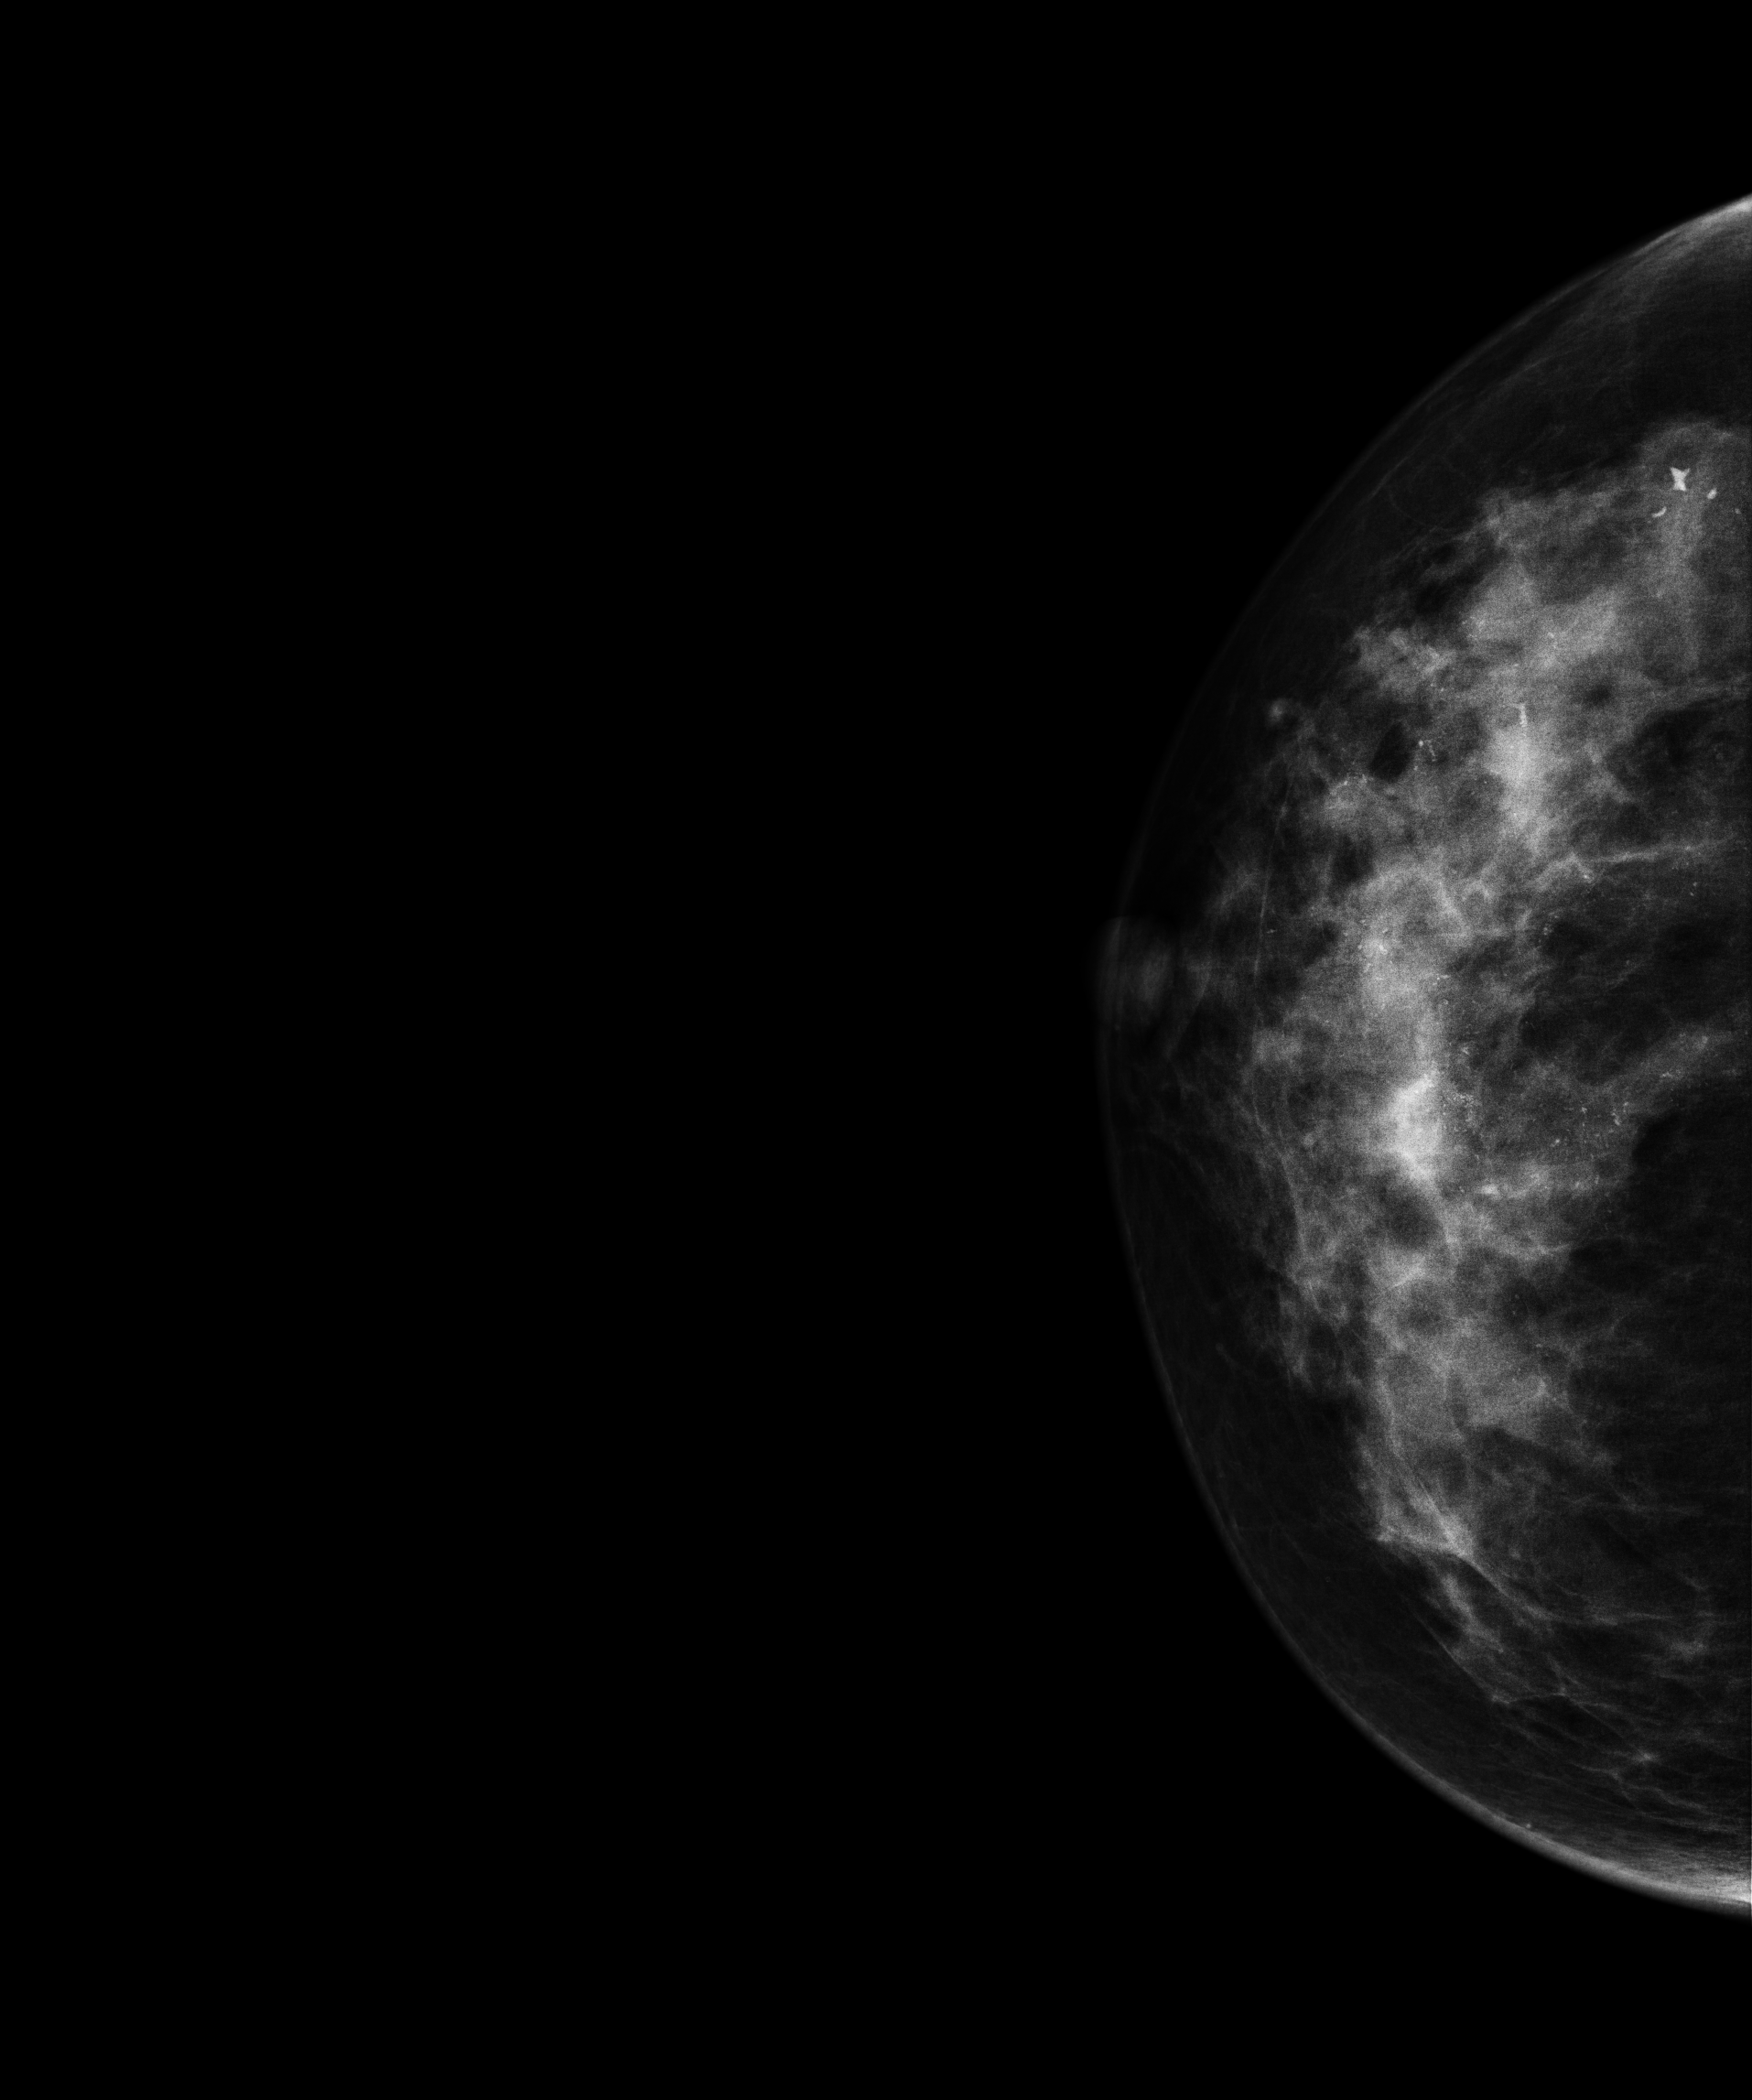
Mammogram — right cranio-caudal. 50 y/o patient.
This breast has a mass and calcifications, biopsy-proven malignant.